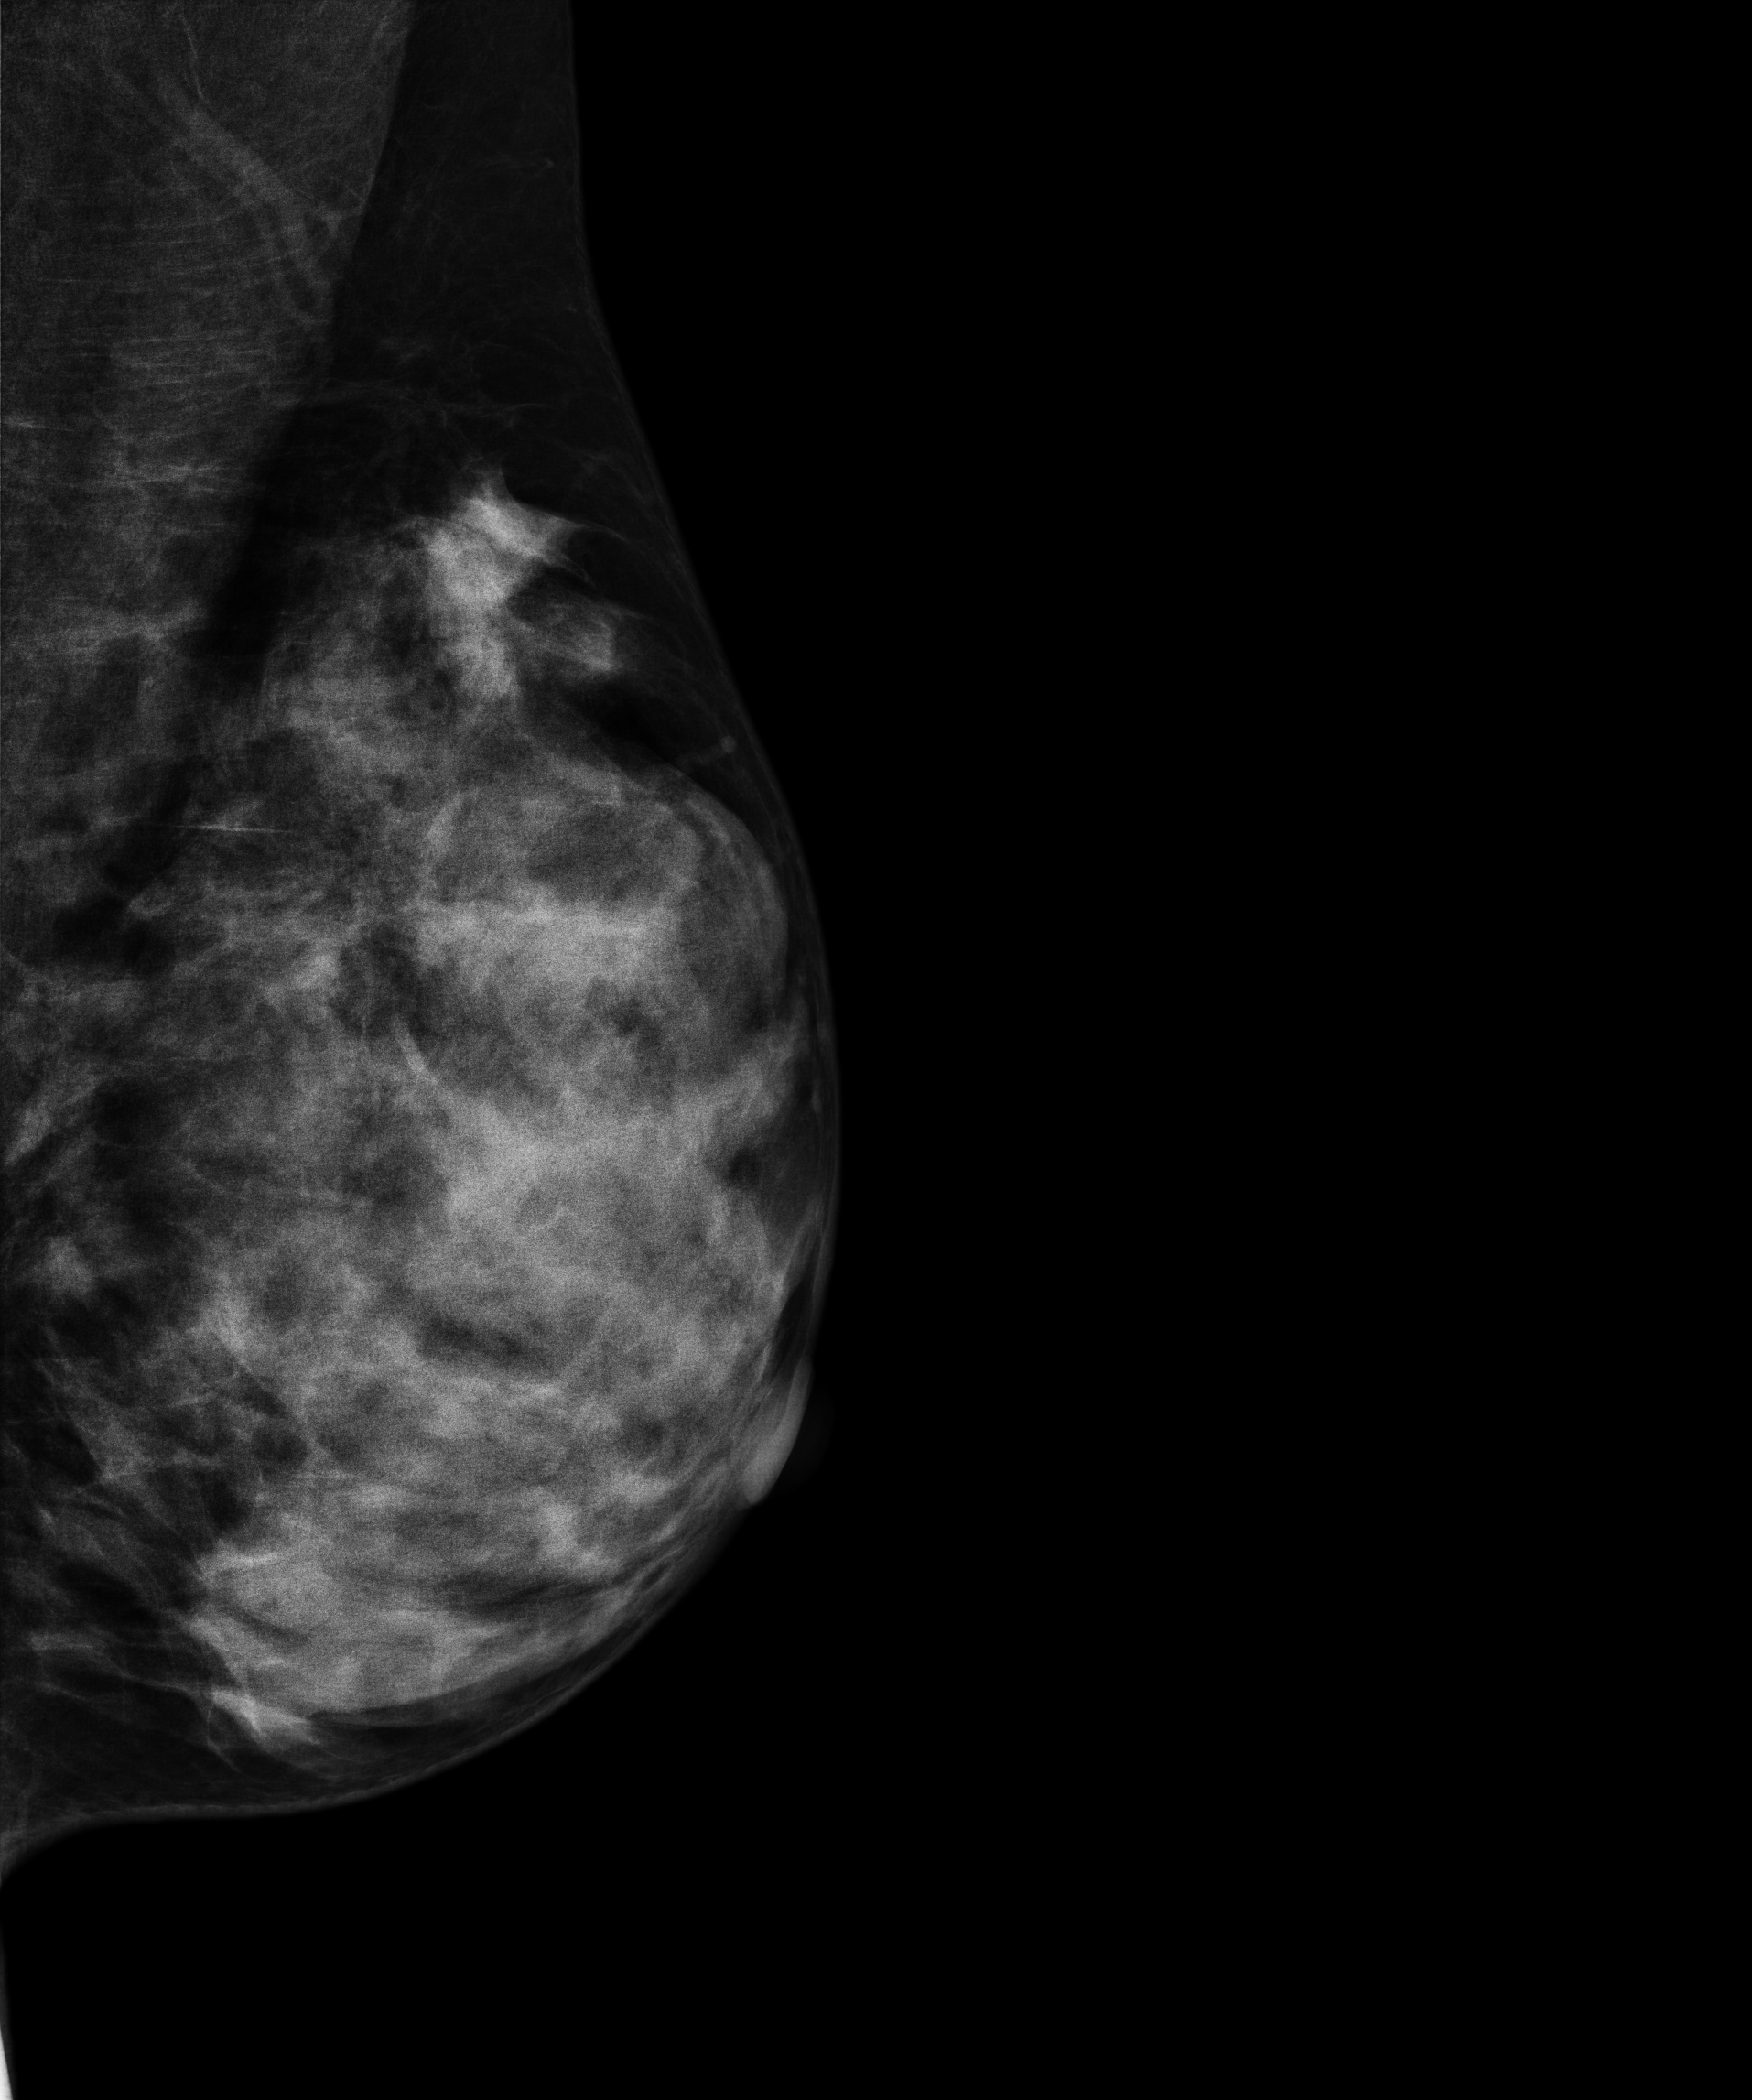
Medio-lateral oblique mammogram of the left breast. Patient age 41.
This breast has a mass, biopsy-proven malignant.